Mammogram, left breast, medio-lateral oblique view. Patient age 42.
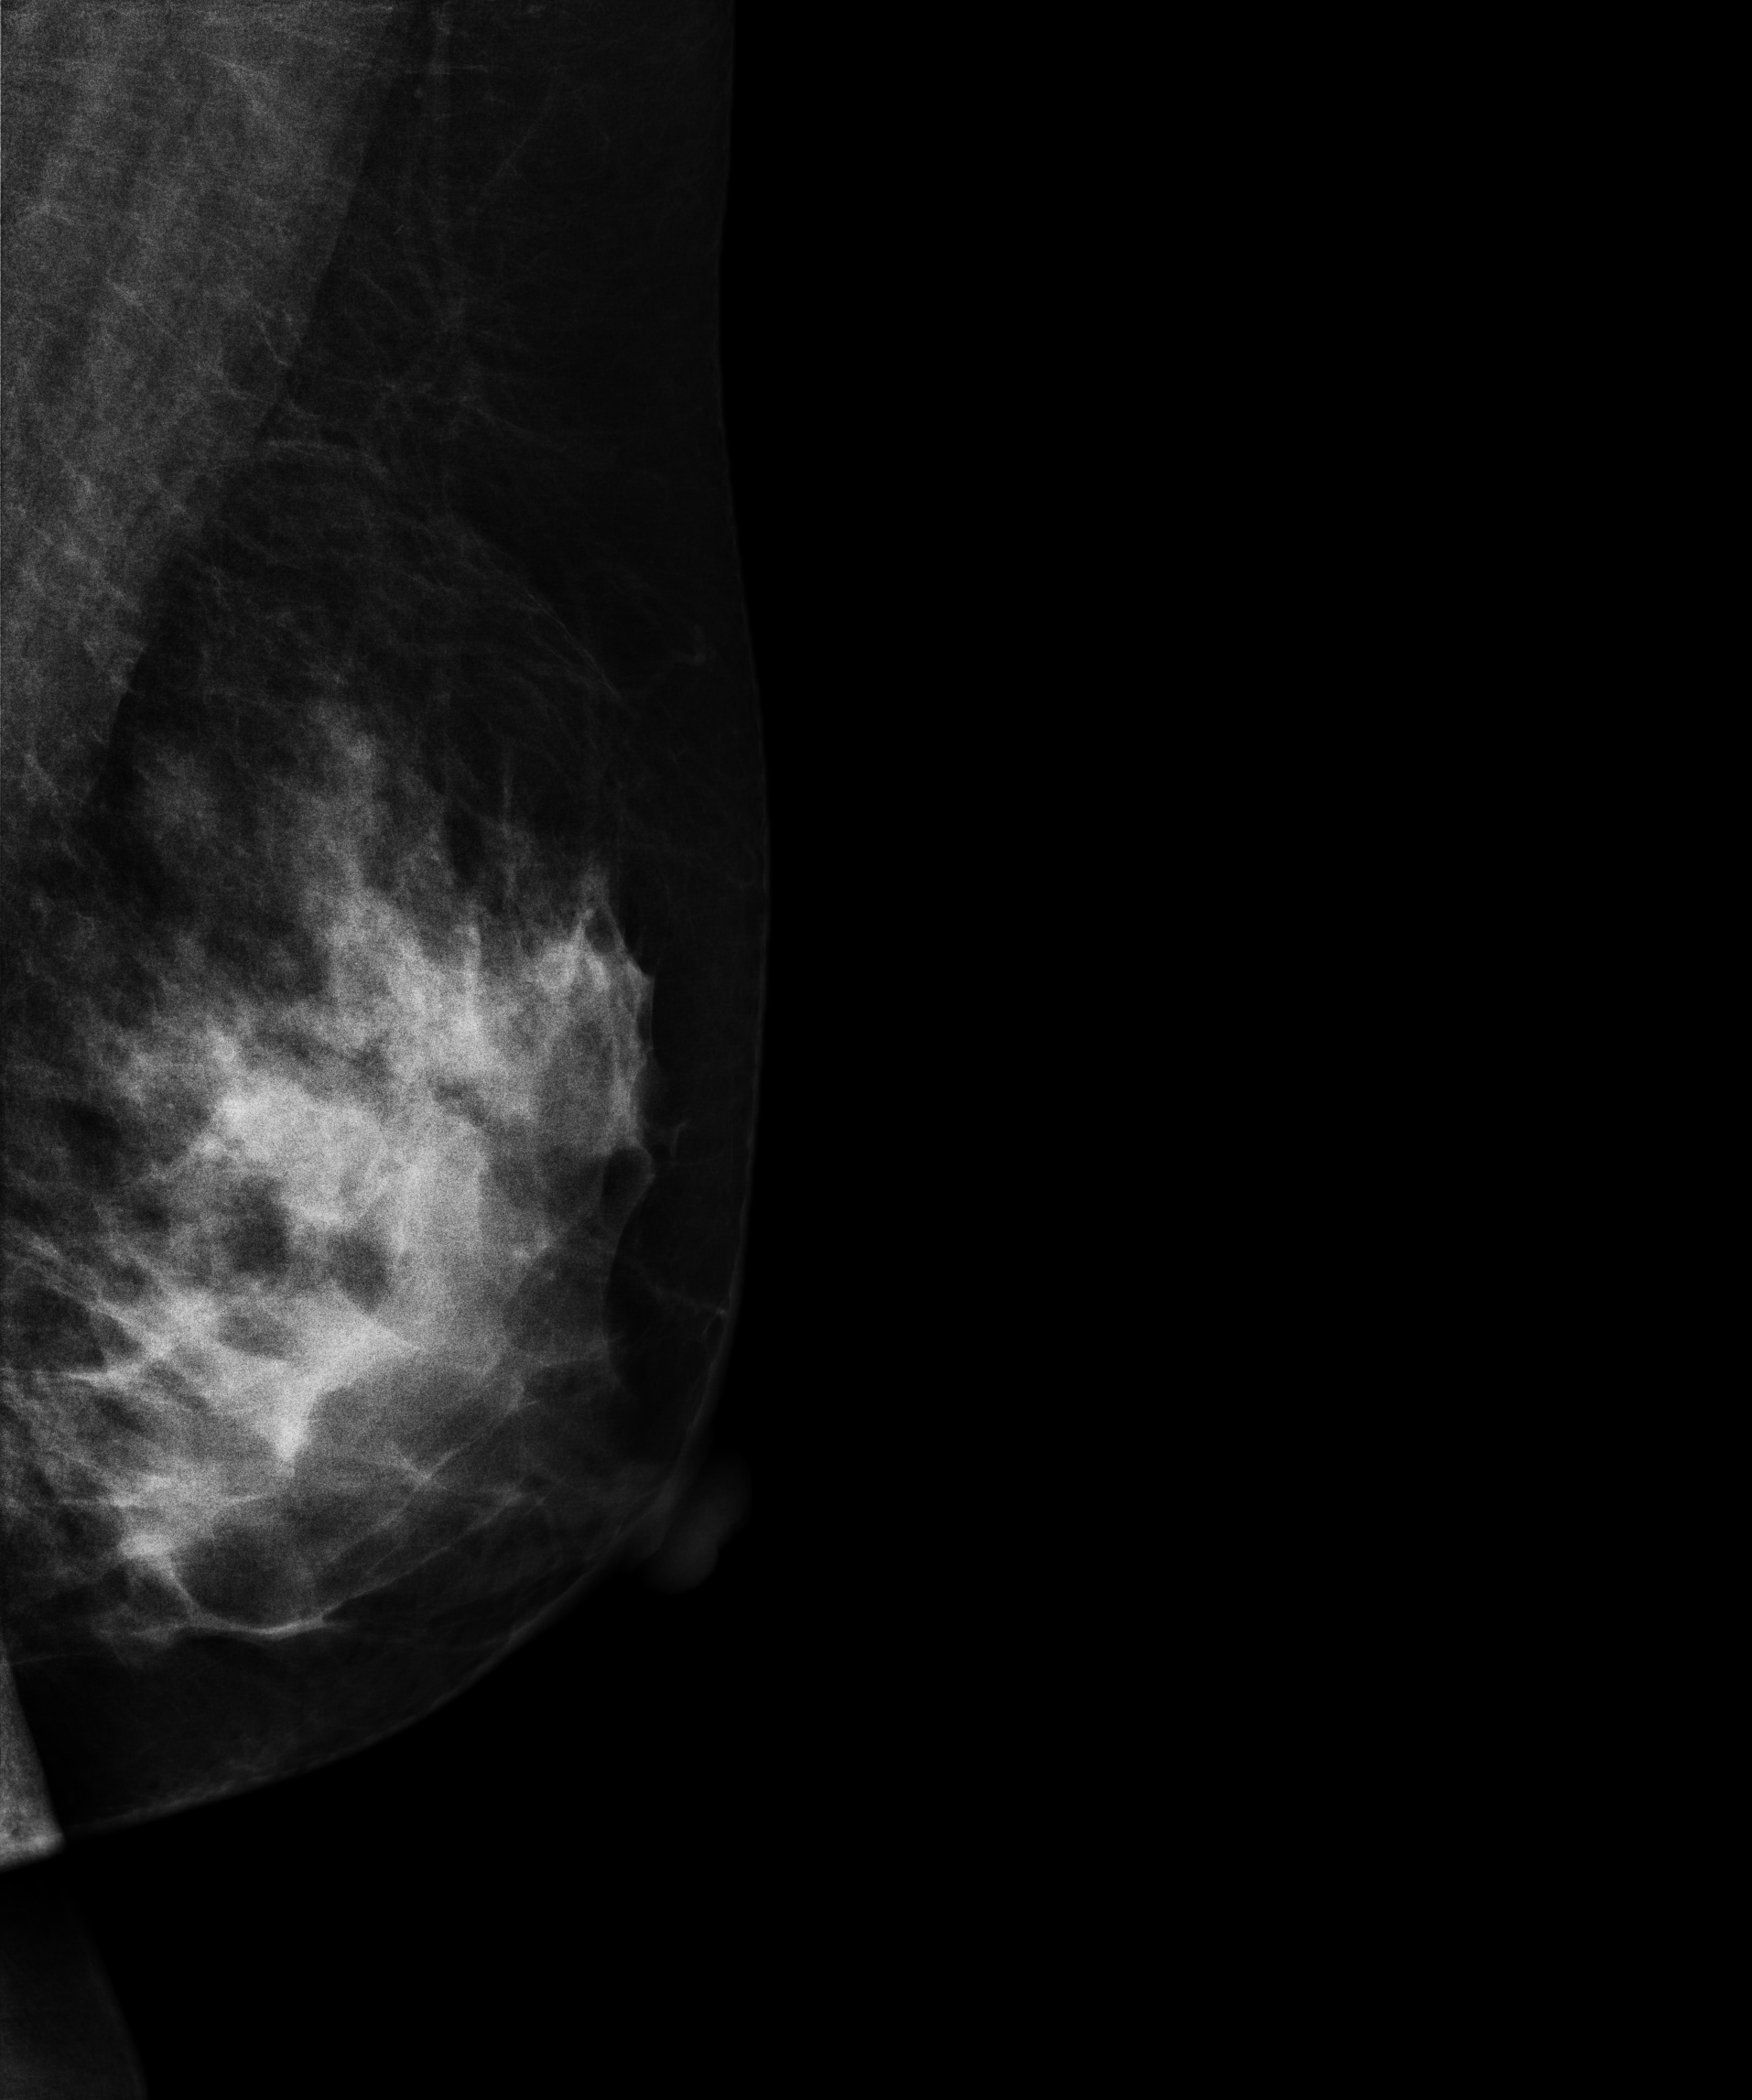
Contralateral breast — no documented abnormality on this side.